Right-breast mammogram, medio-lateral oblique. 48 y/o patient.
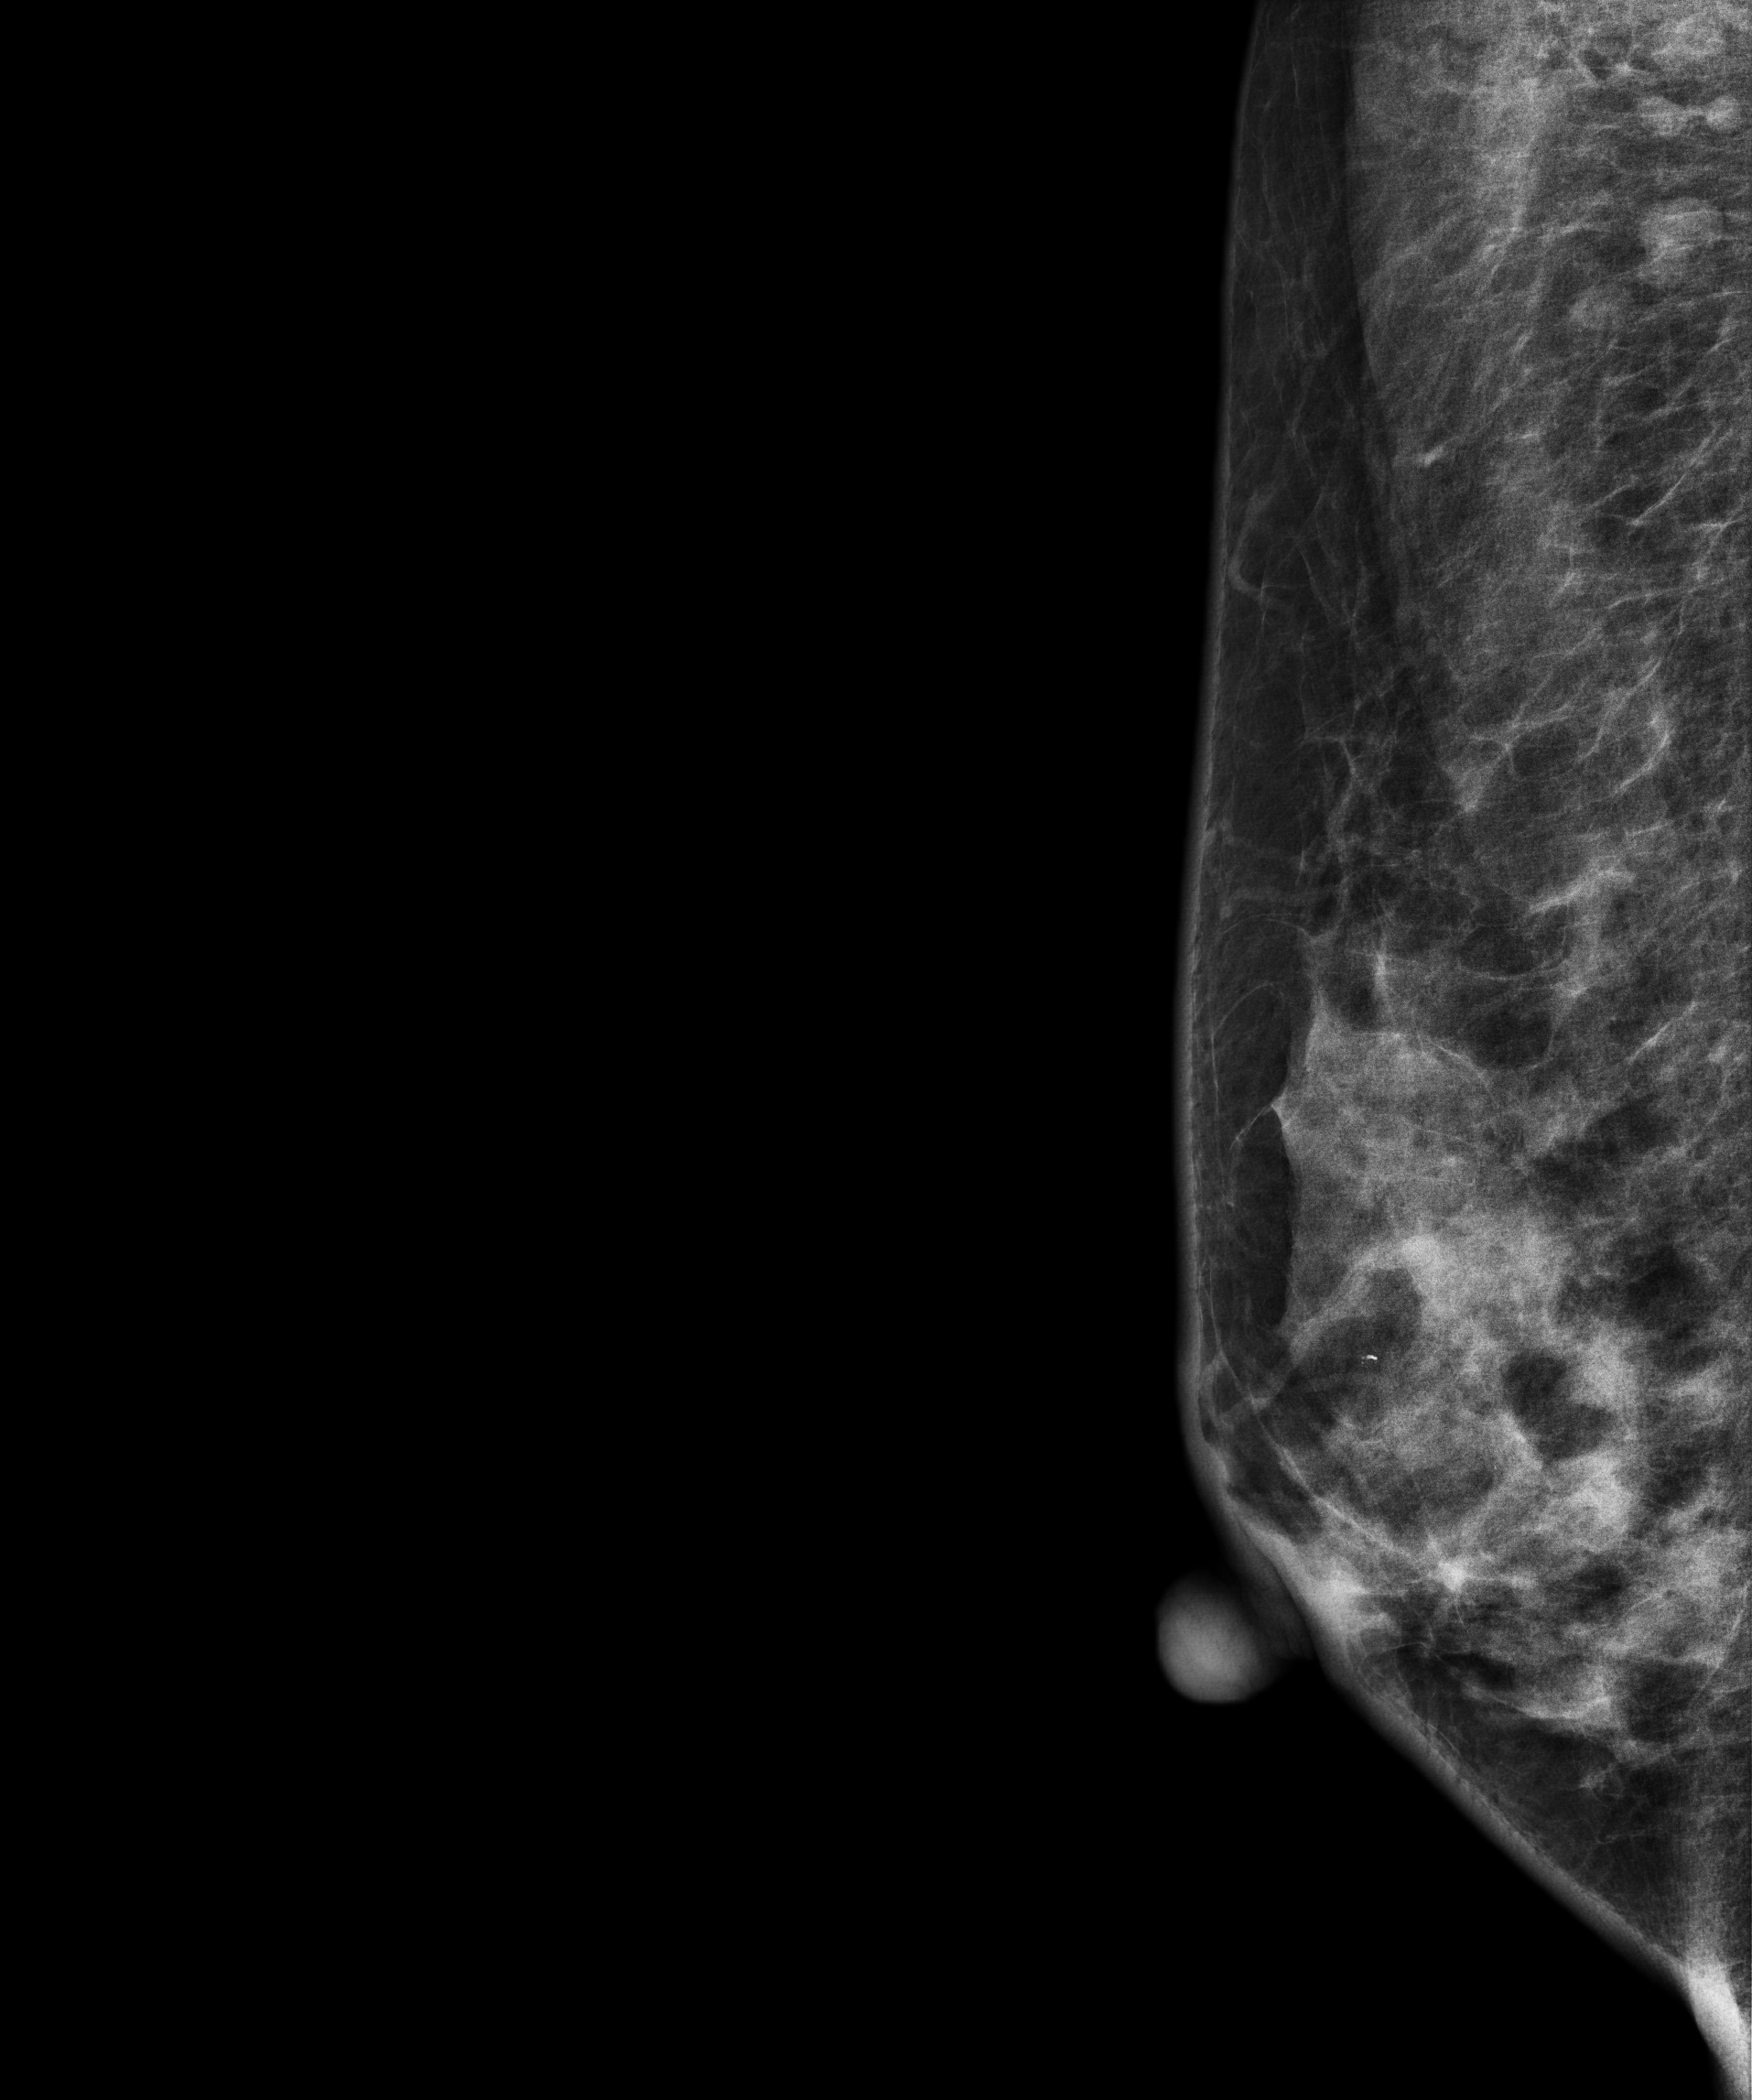
Contralateral breast — no documented abnormality on this side.